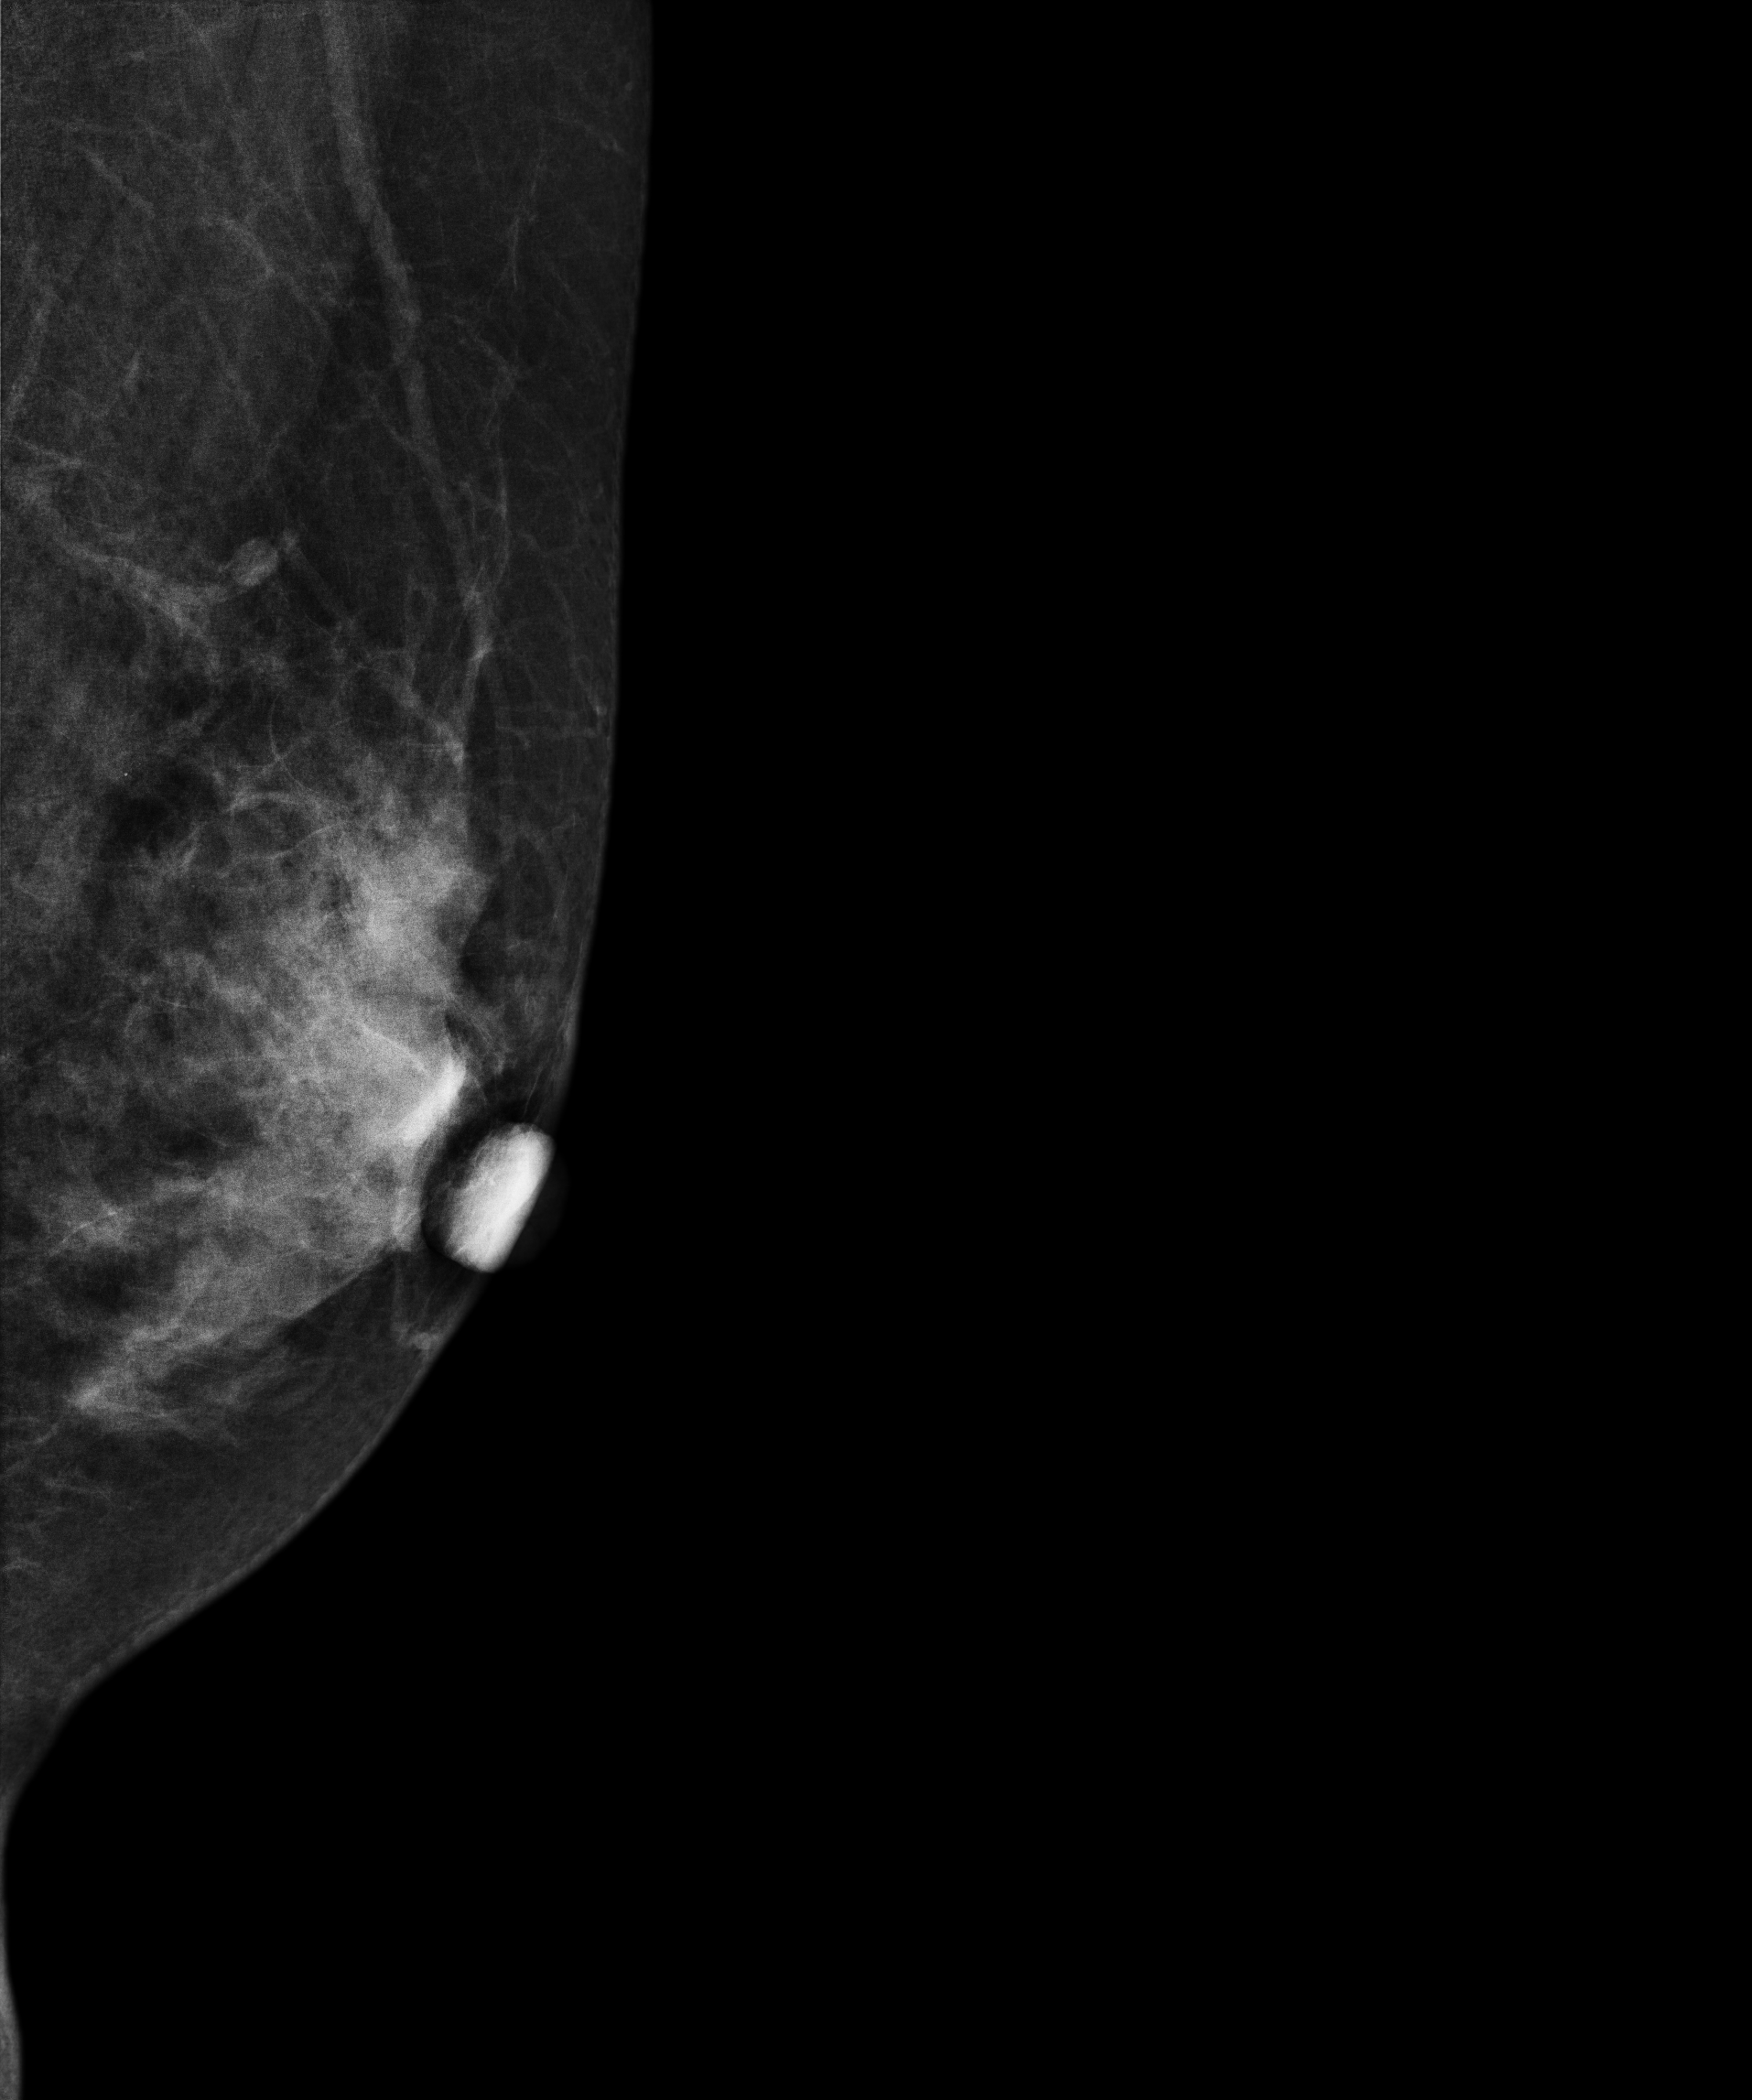
Digital mammography. Left breast, MLO projection. 49 y/o patient.
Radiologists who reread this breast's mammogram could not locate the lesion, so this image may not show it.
This breast has a mass, pathology-confirmed malignant. Molecular subtype: triple-negative.